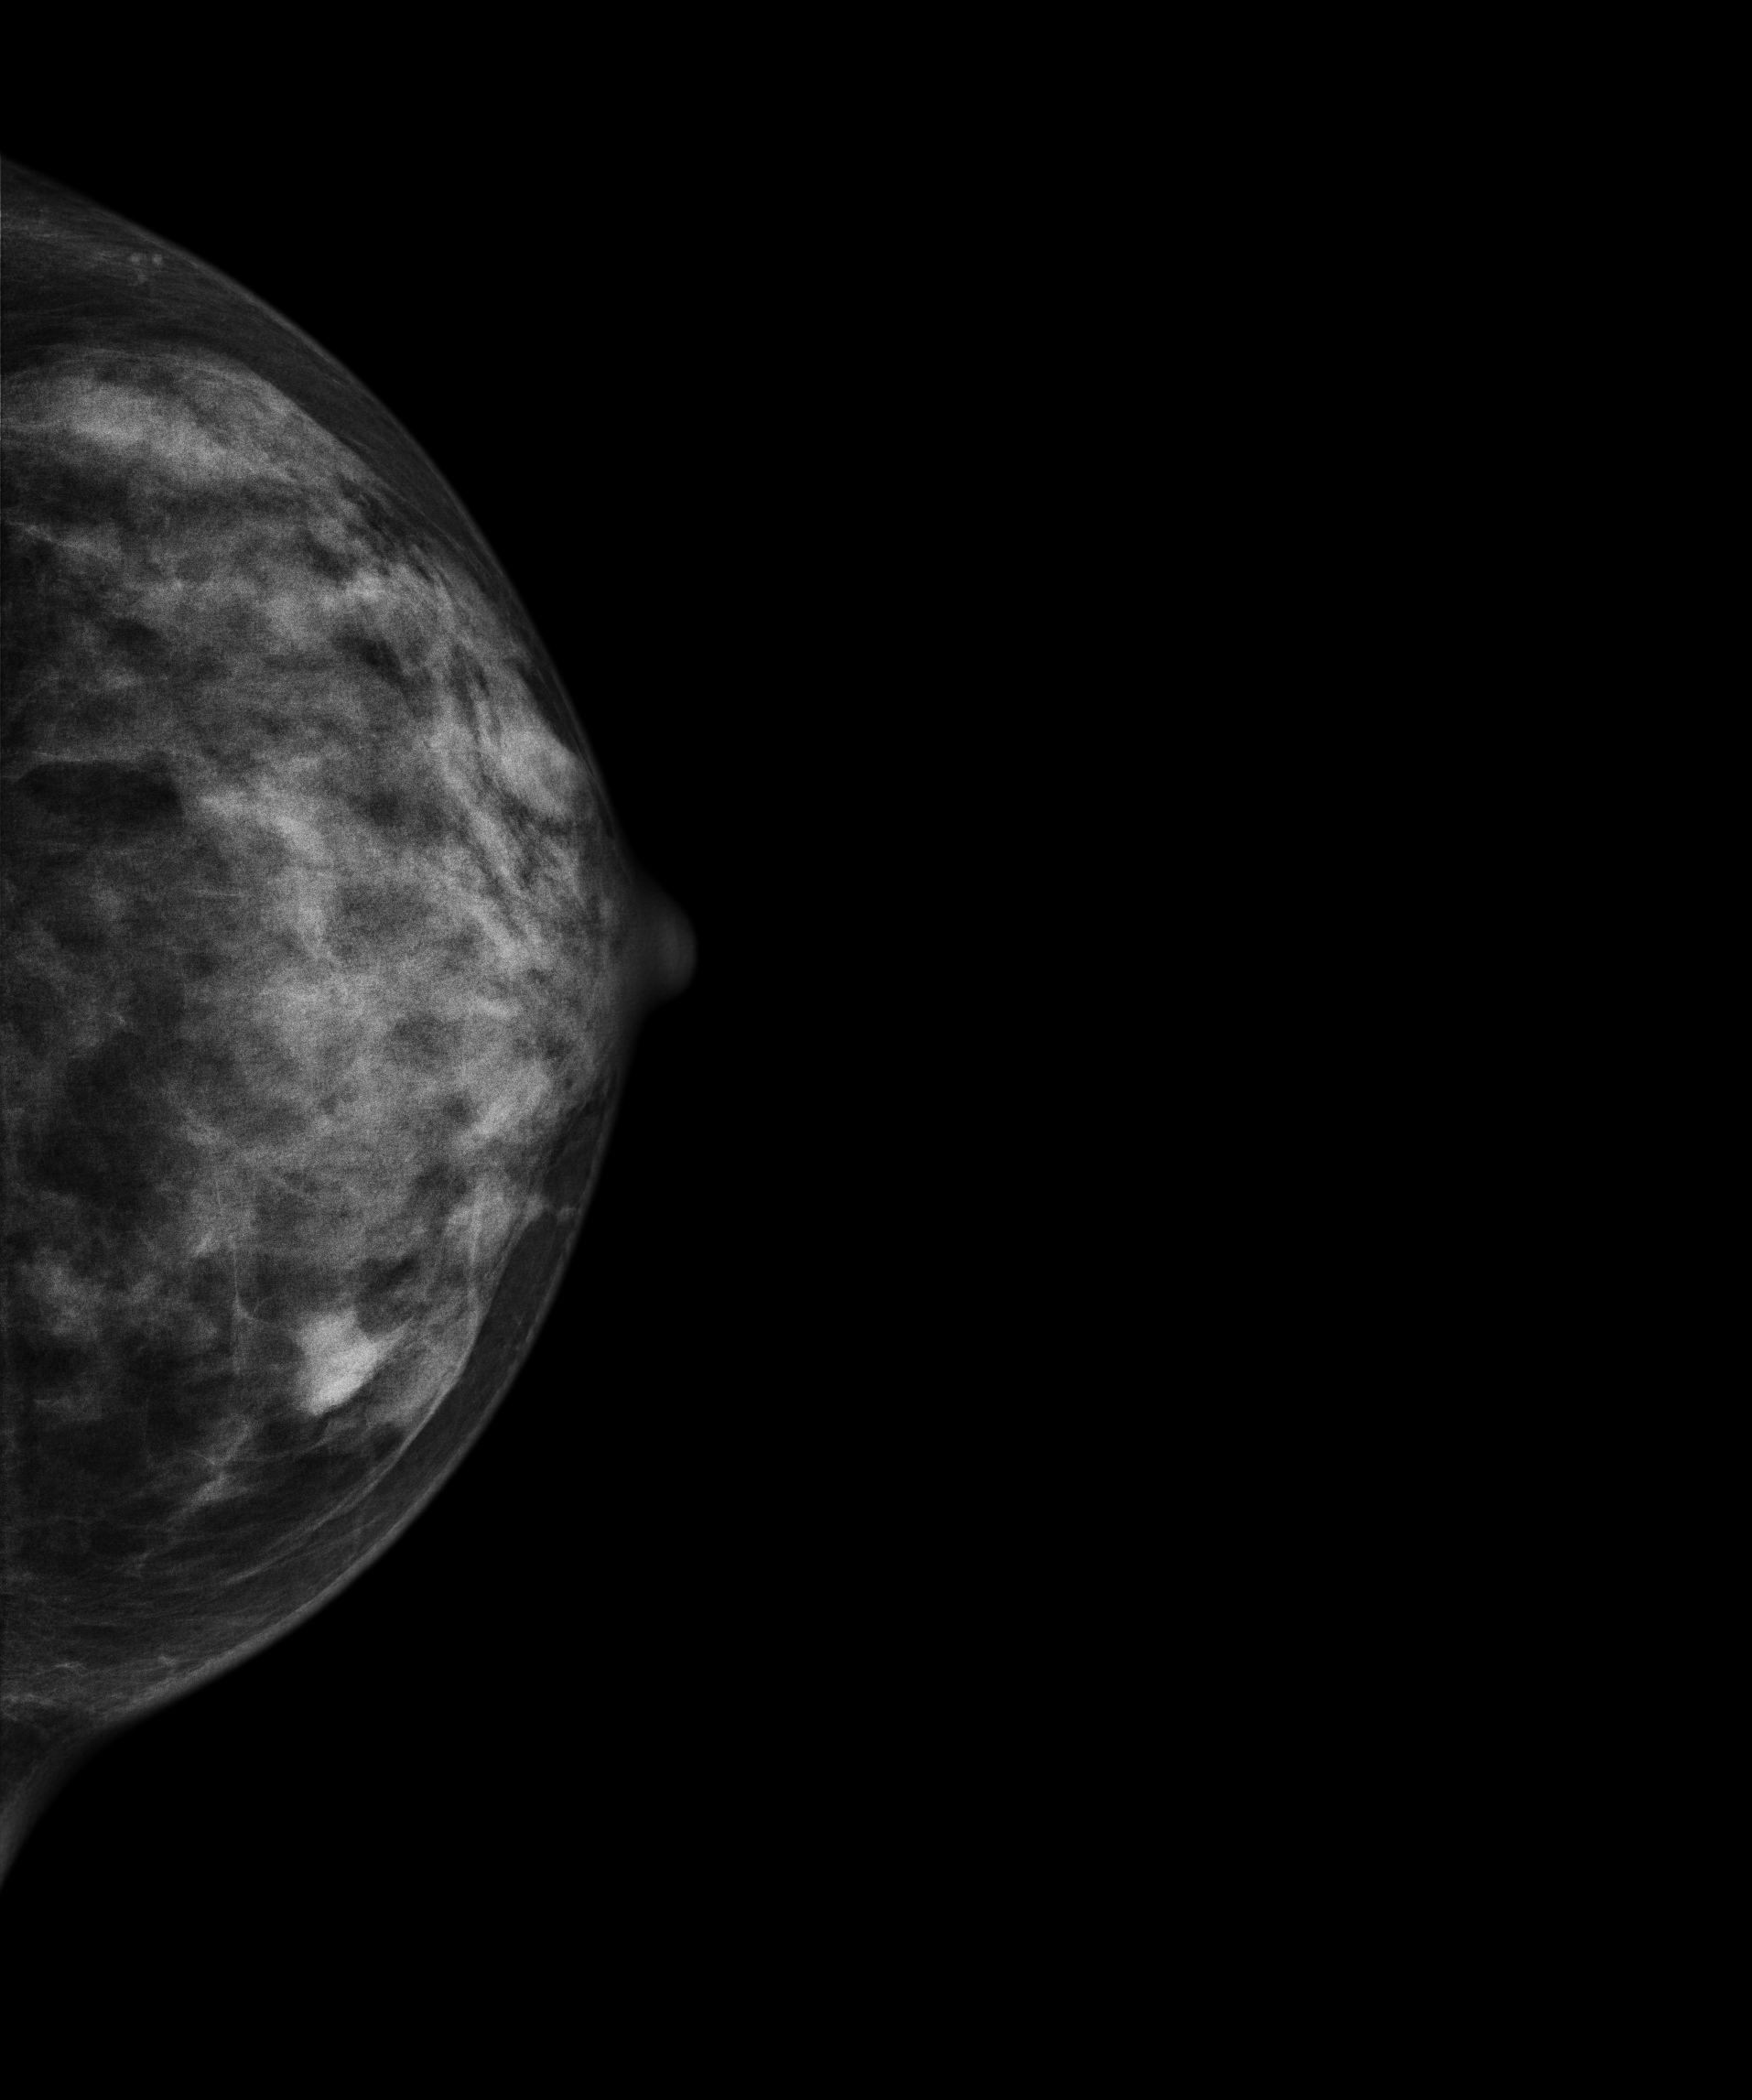
Mammogram, left breast, CC view. Patient age 46.
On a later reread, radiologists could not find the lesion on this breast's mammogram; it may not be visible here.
This breast has a mass, biopsy-confirmed benign.